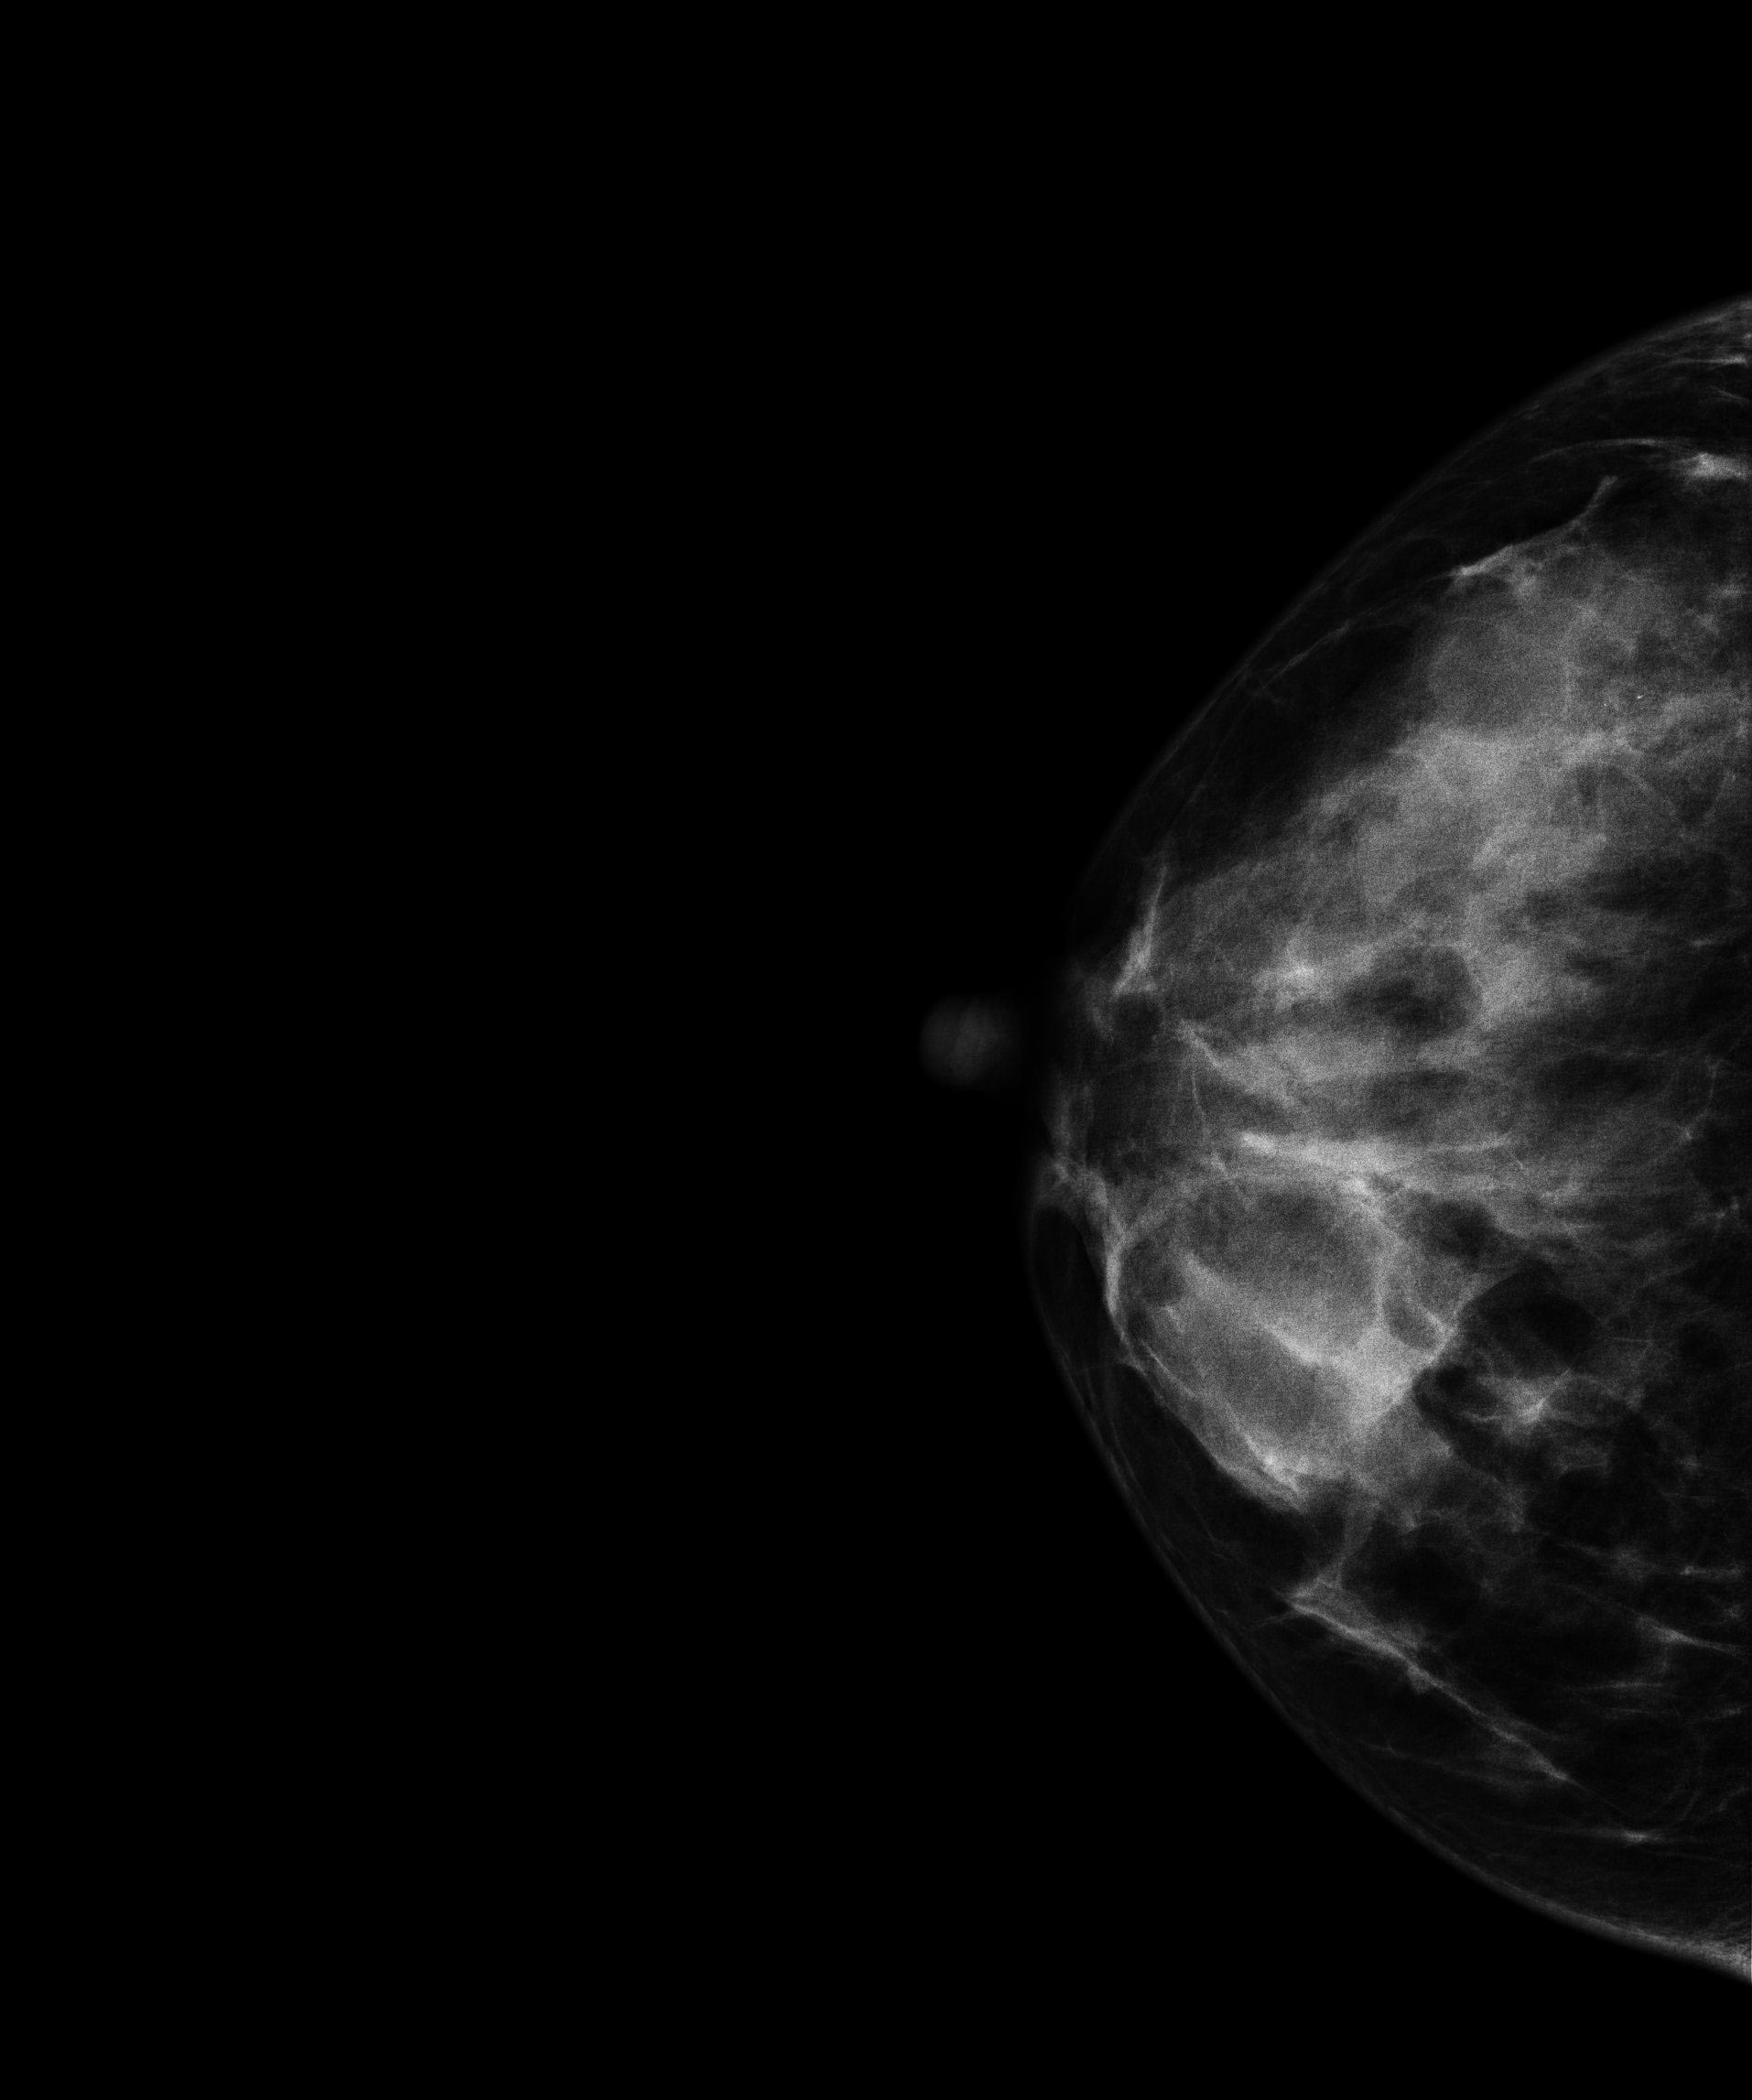
Mammogram — right CC. Patient age 55.
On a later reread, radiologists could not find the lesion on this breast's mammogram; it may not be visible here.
This breast has calcifications, biopsy-proven malignant.